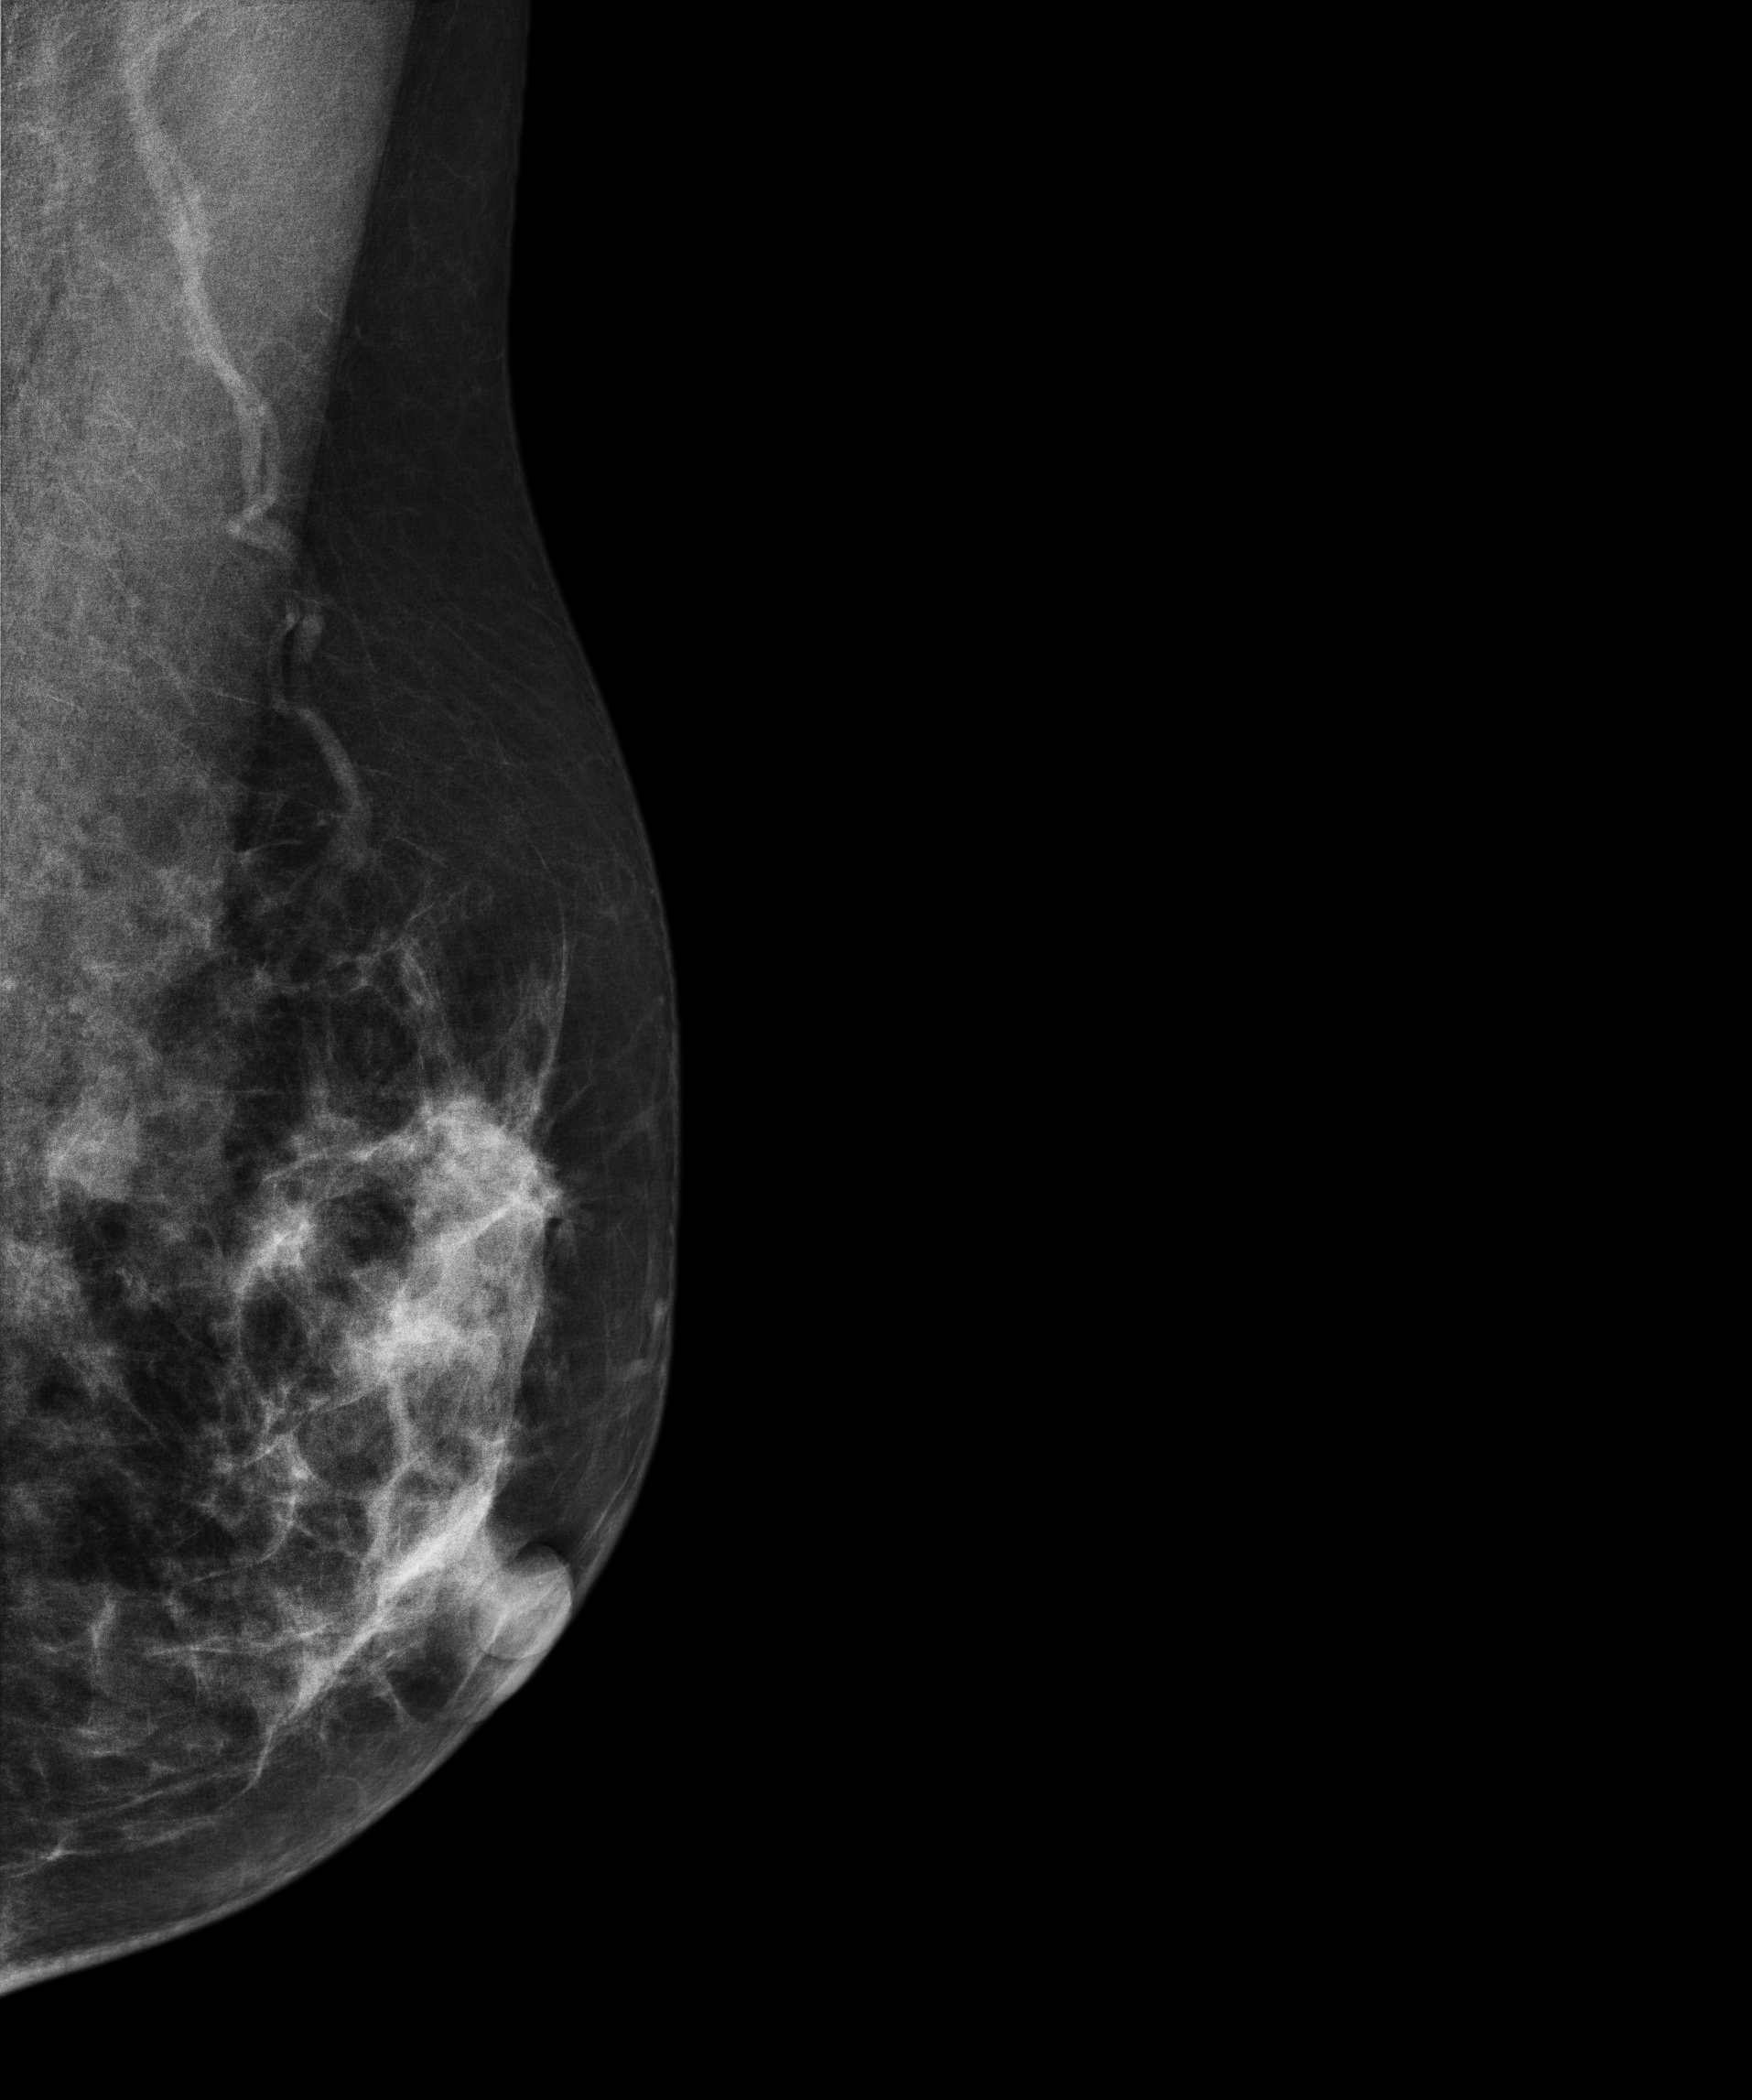
Mammogram — left medio-lateral oblique. Patient age 42.
This breast has a mass, biopsy-confirmed malignant. Molecular subtype: HER2-enriched.